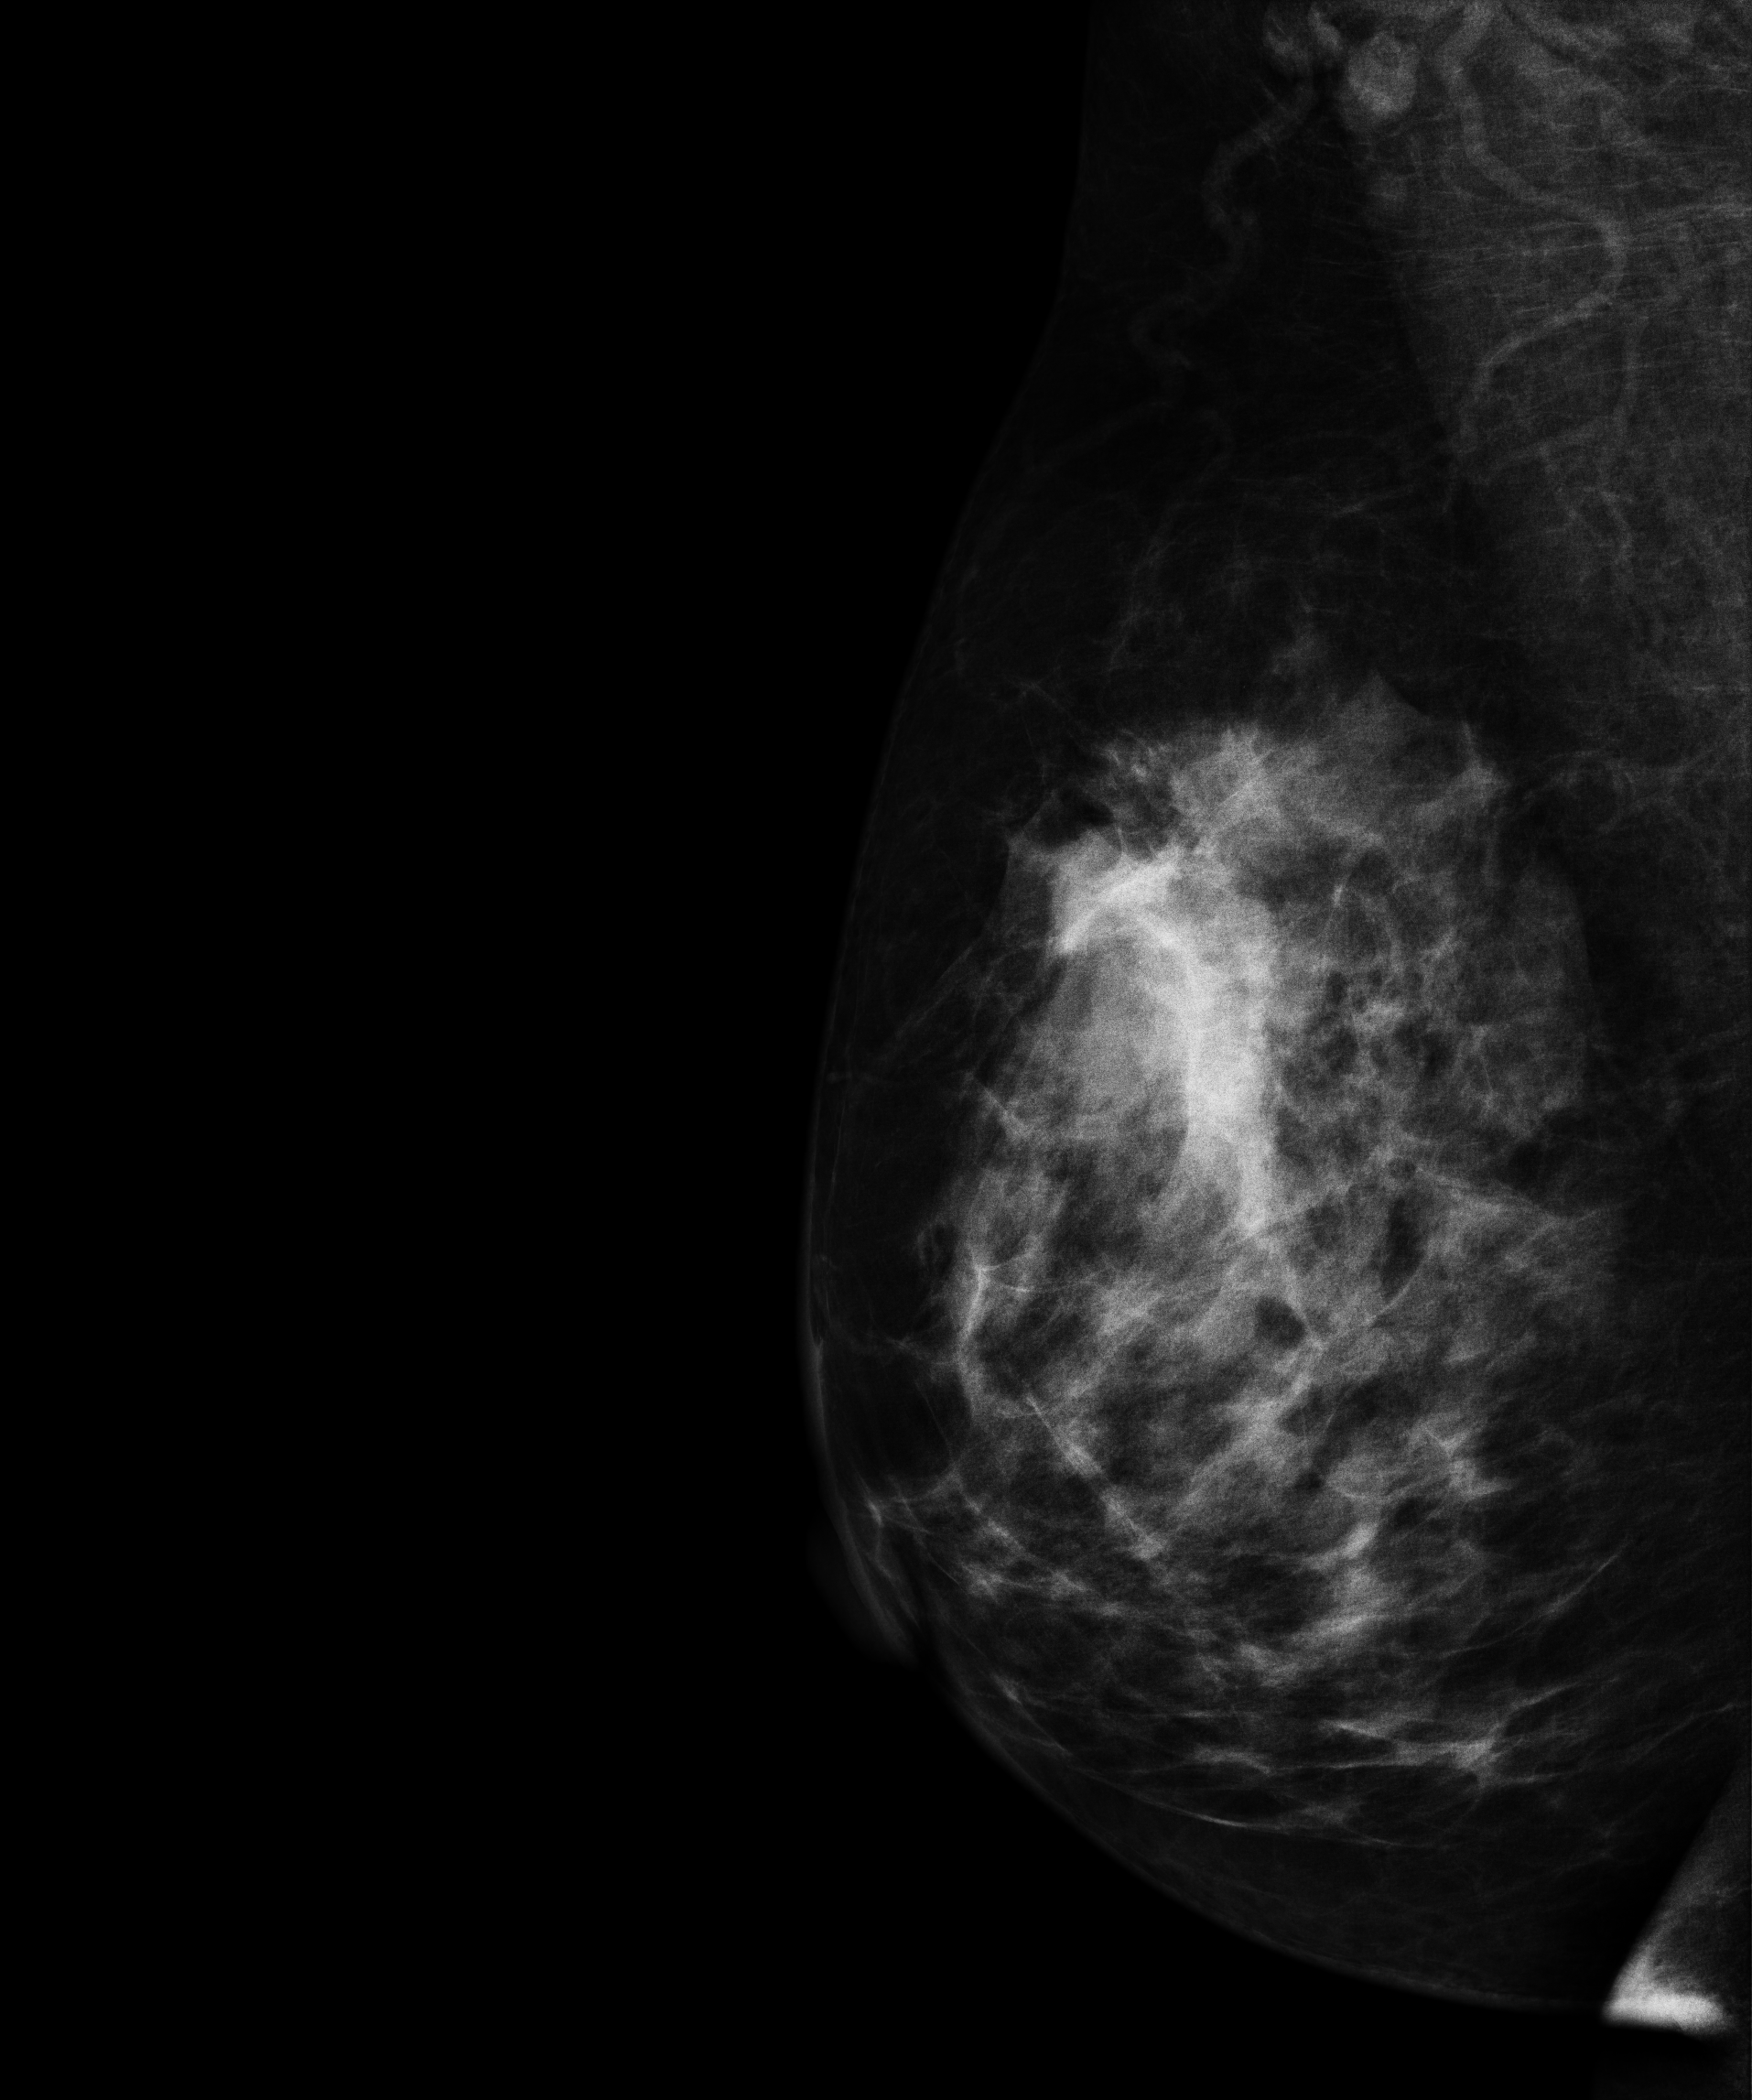
Mammogram — right MLO. 49 y/o patient.
This breast has a mass and calcifications, biopsy-proven malignant. Molecular subtype: luminal B.